Digital mammography. Right breast, cranio-caudal projection. Patient age 23.
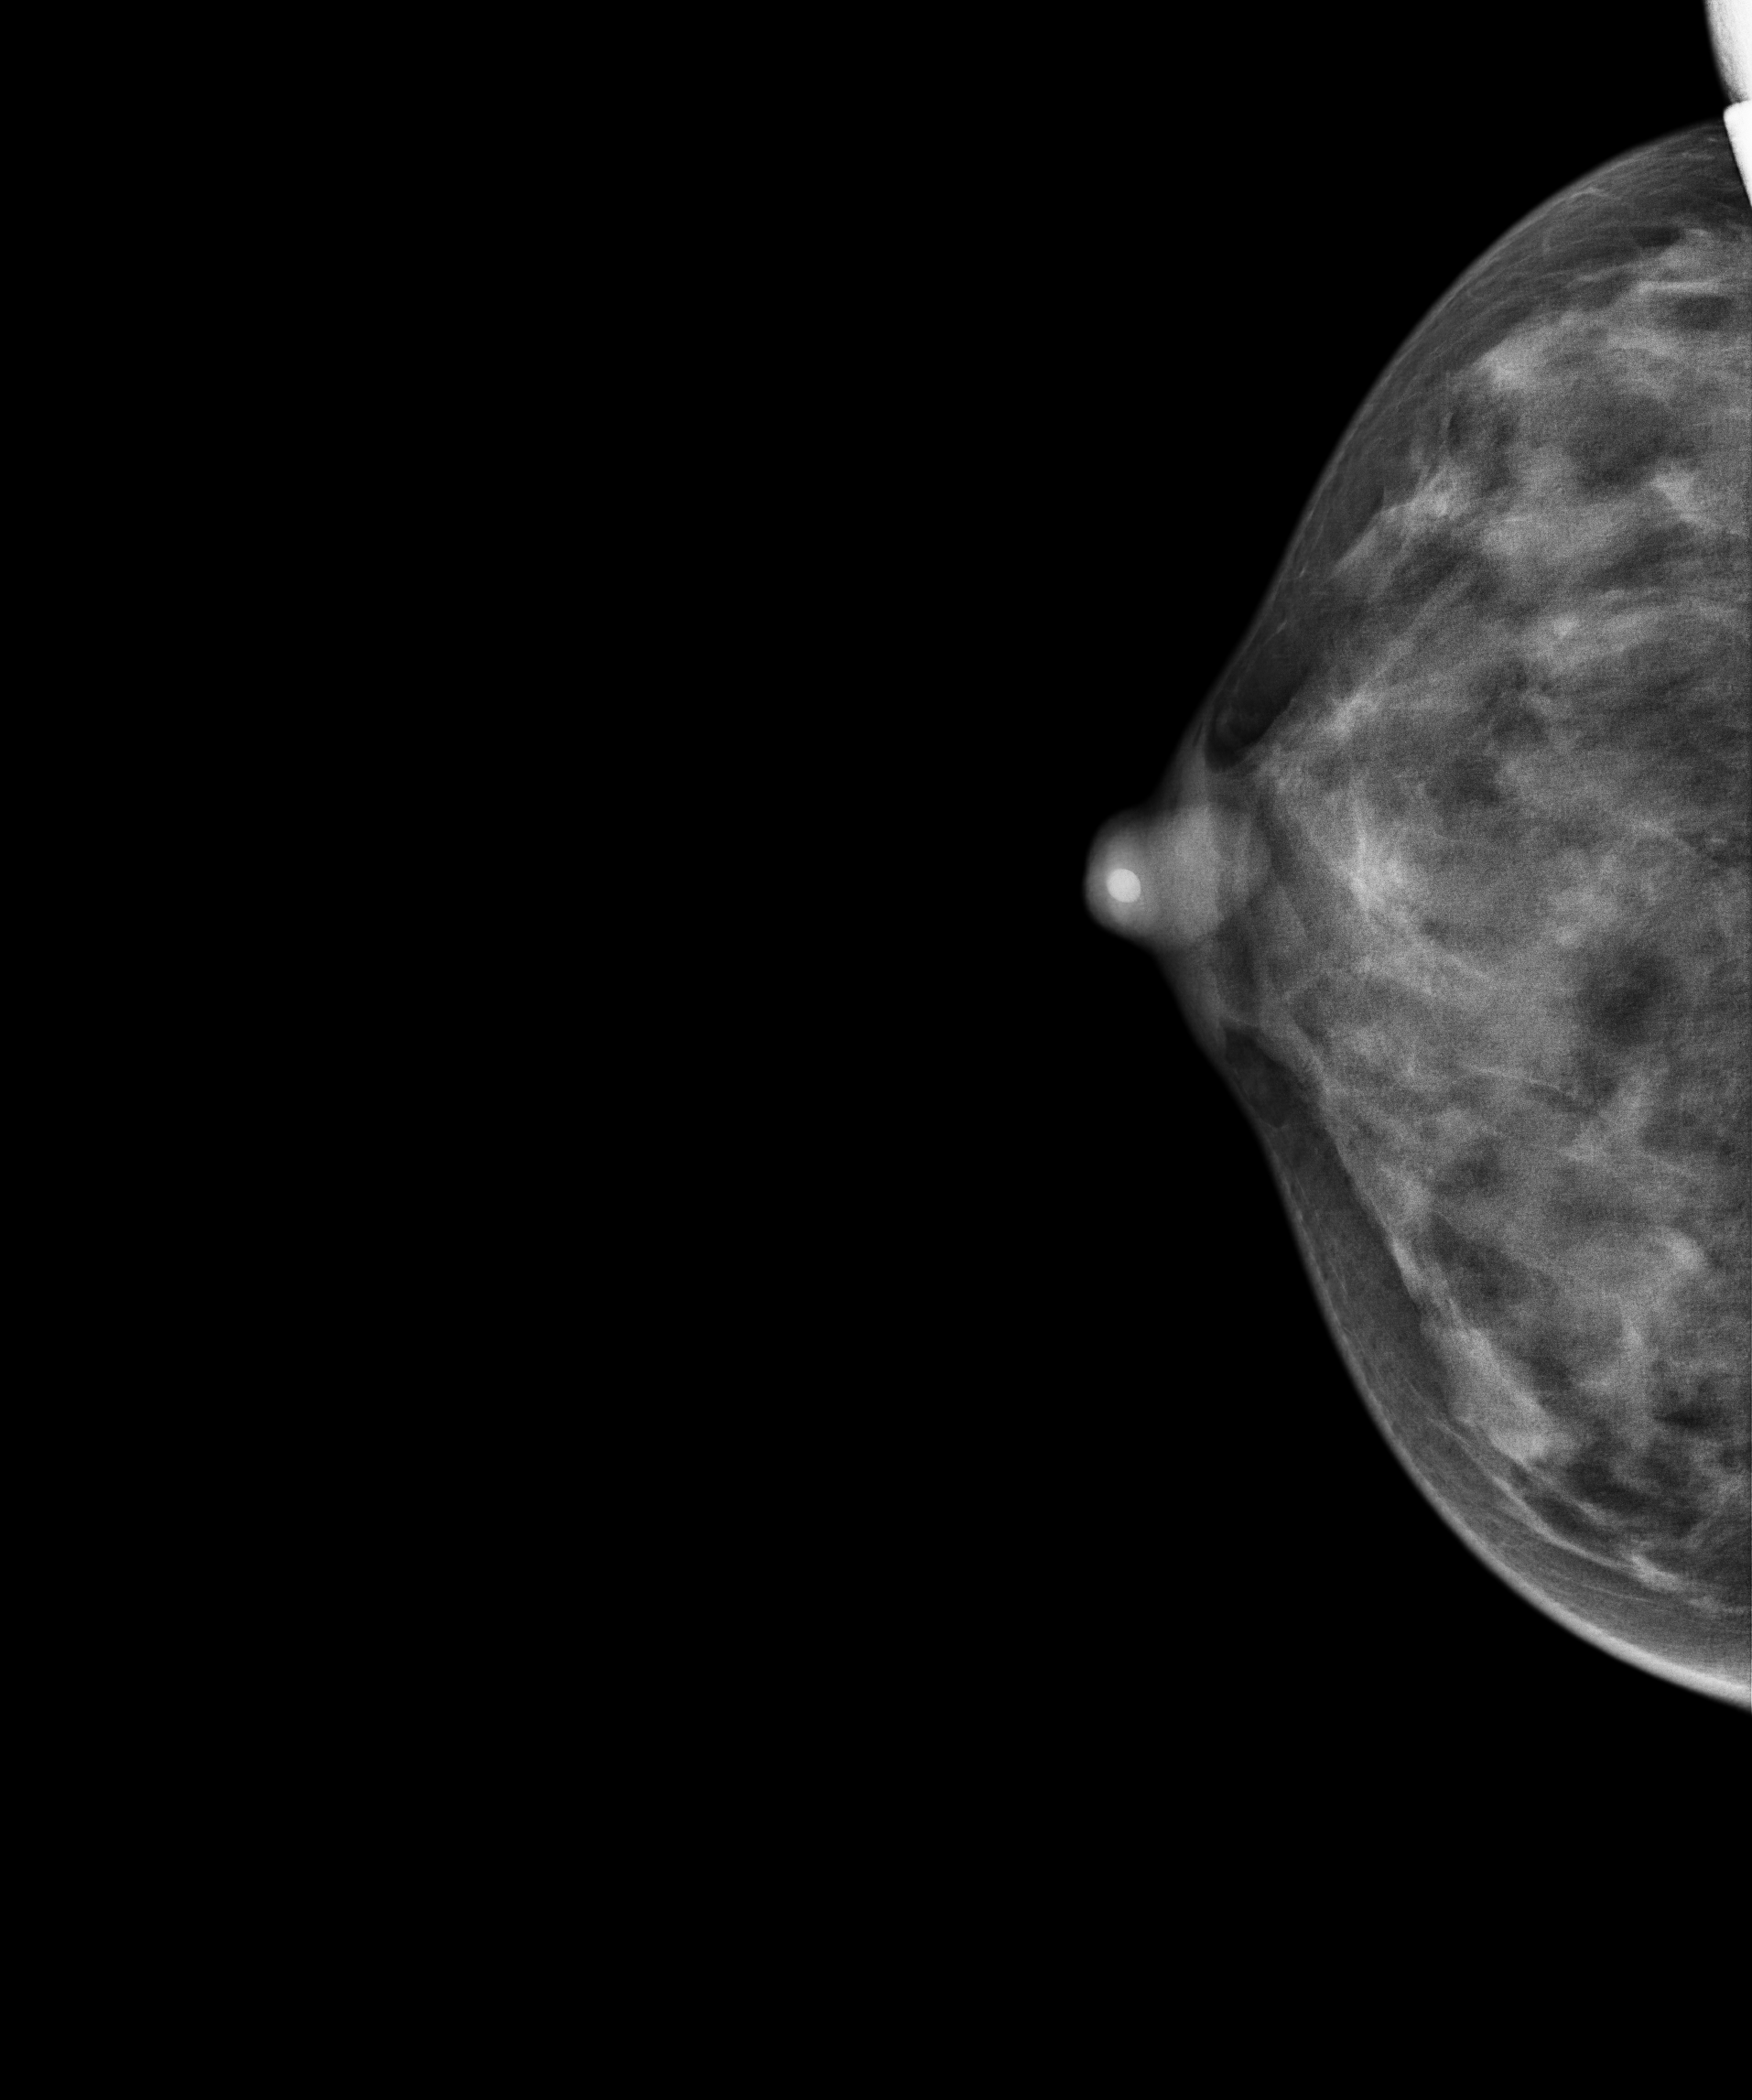
This breast has a mass, histologically confirmed benign.